Medio-lateral oblique mammogram of the left breast. 38-year-old patient.
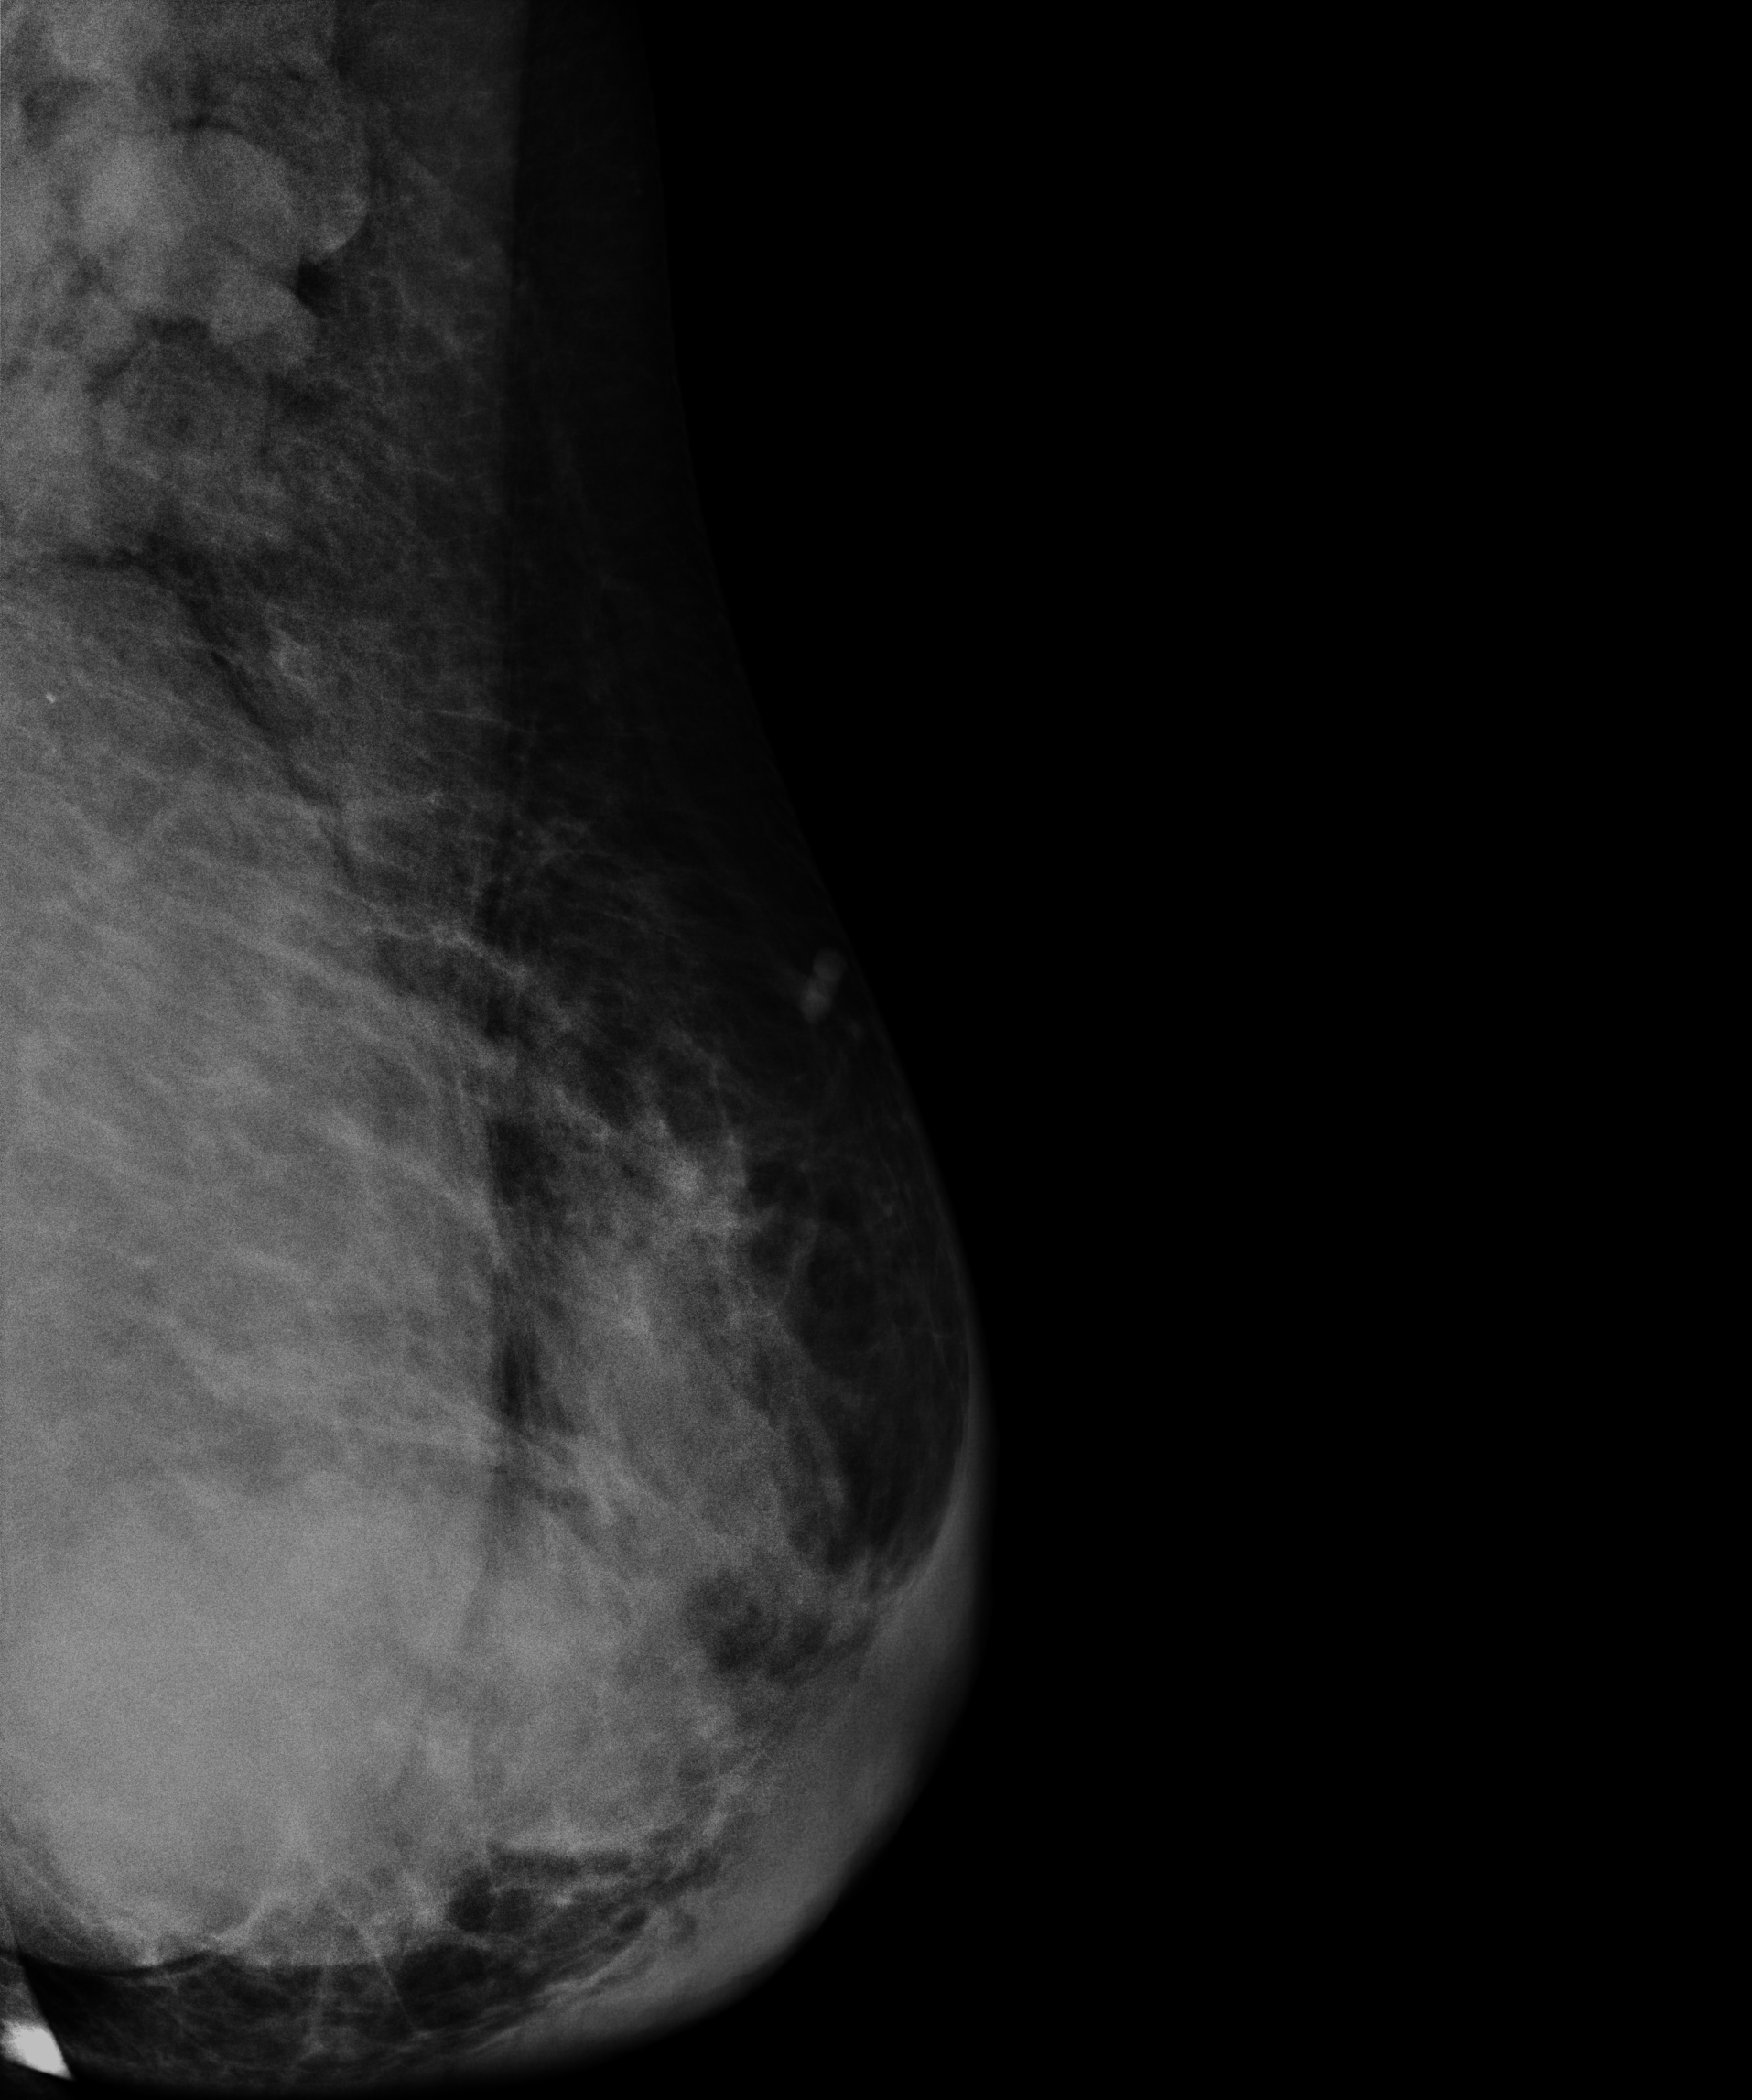
This breast has a mass, histologically confirmed malignant.